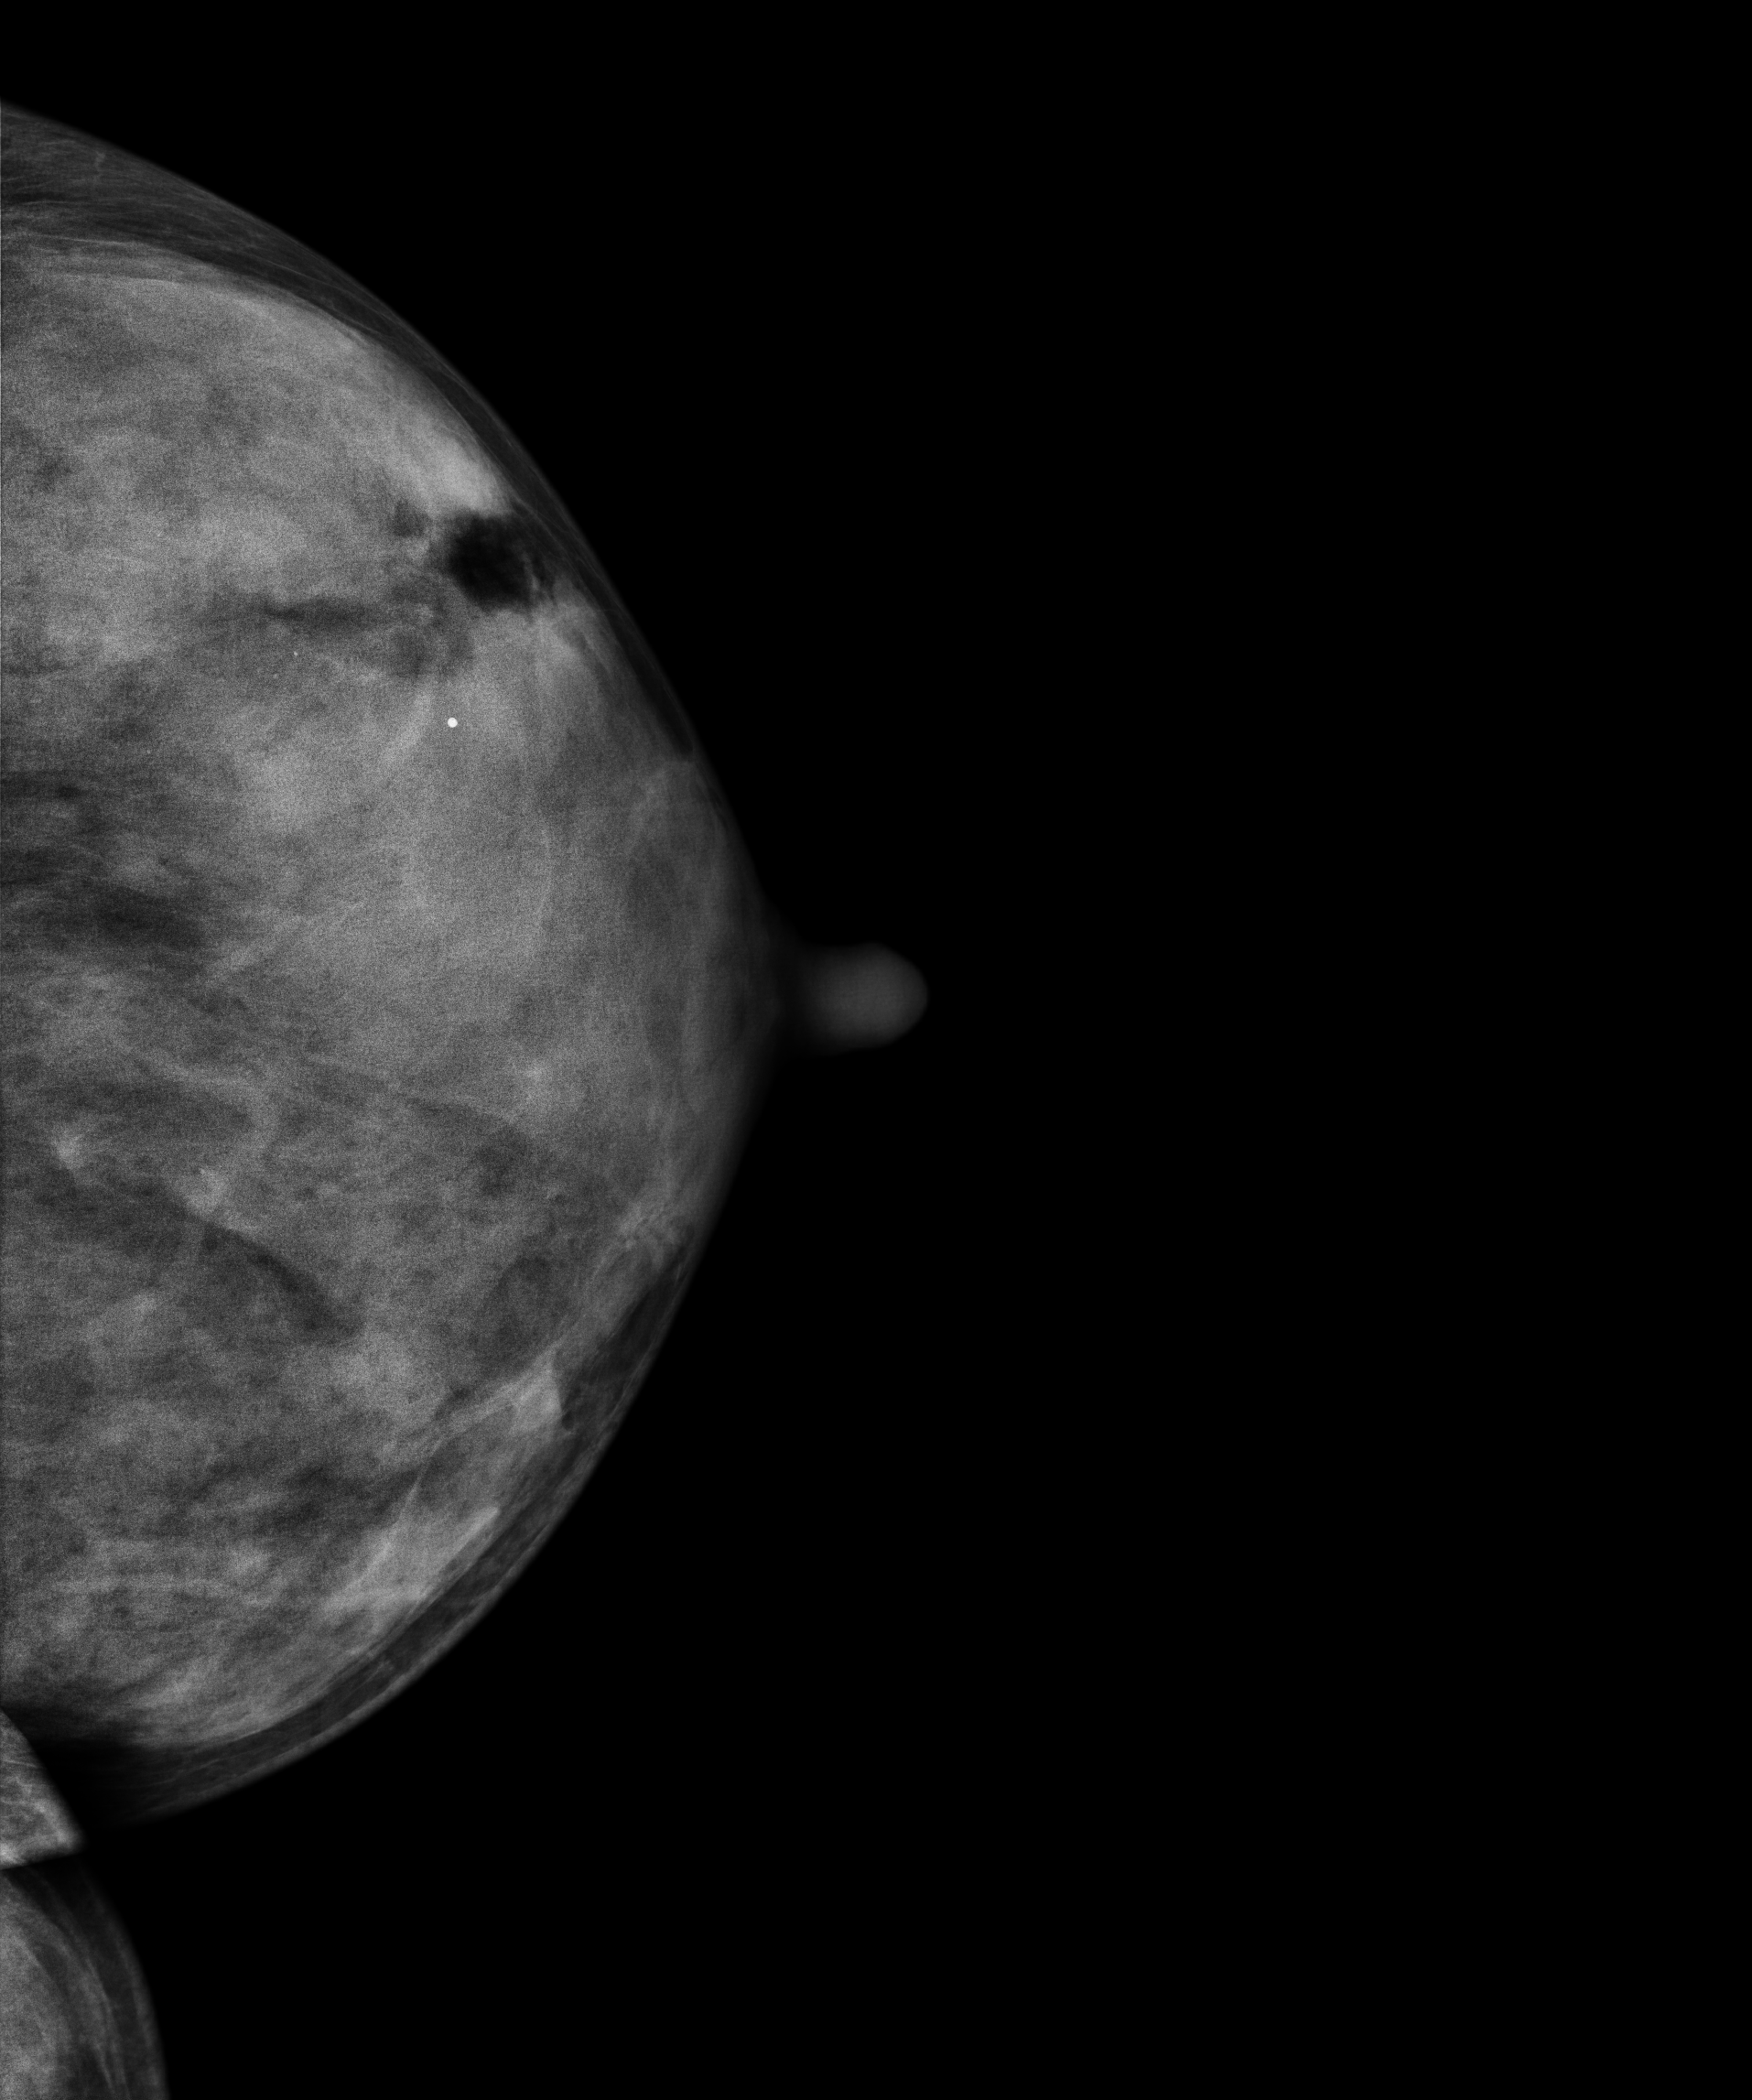
Left-breast mammogram, cranio-caudal. Patient age 47.
Contralateral breast — no documented abnormality on this side.